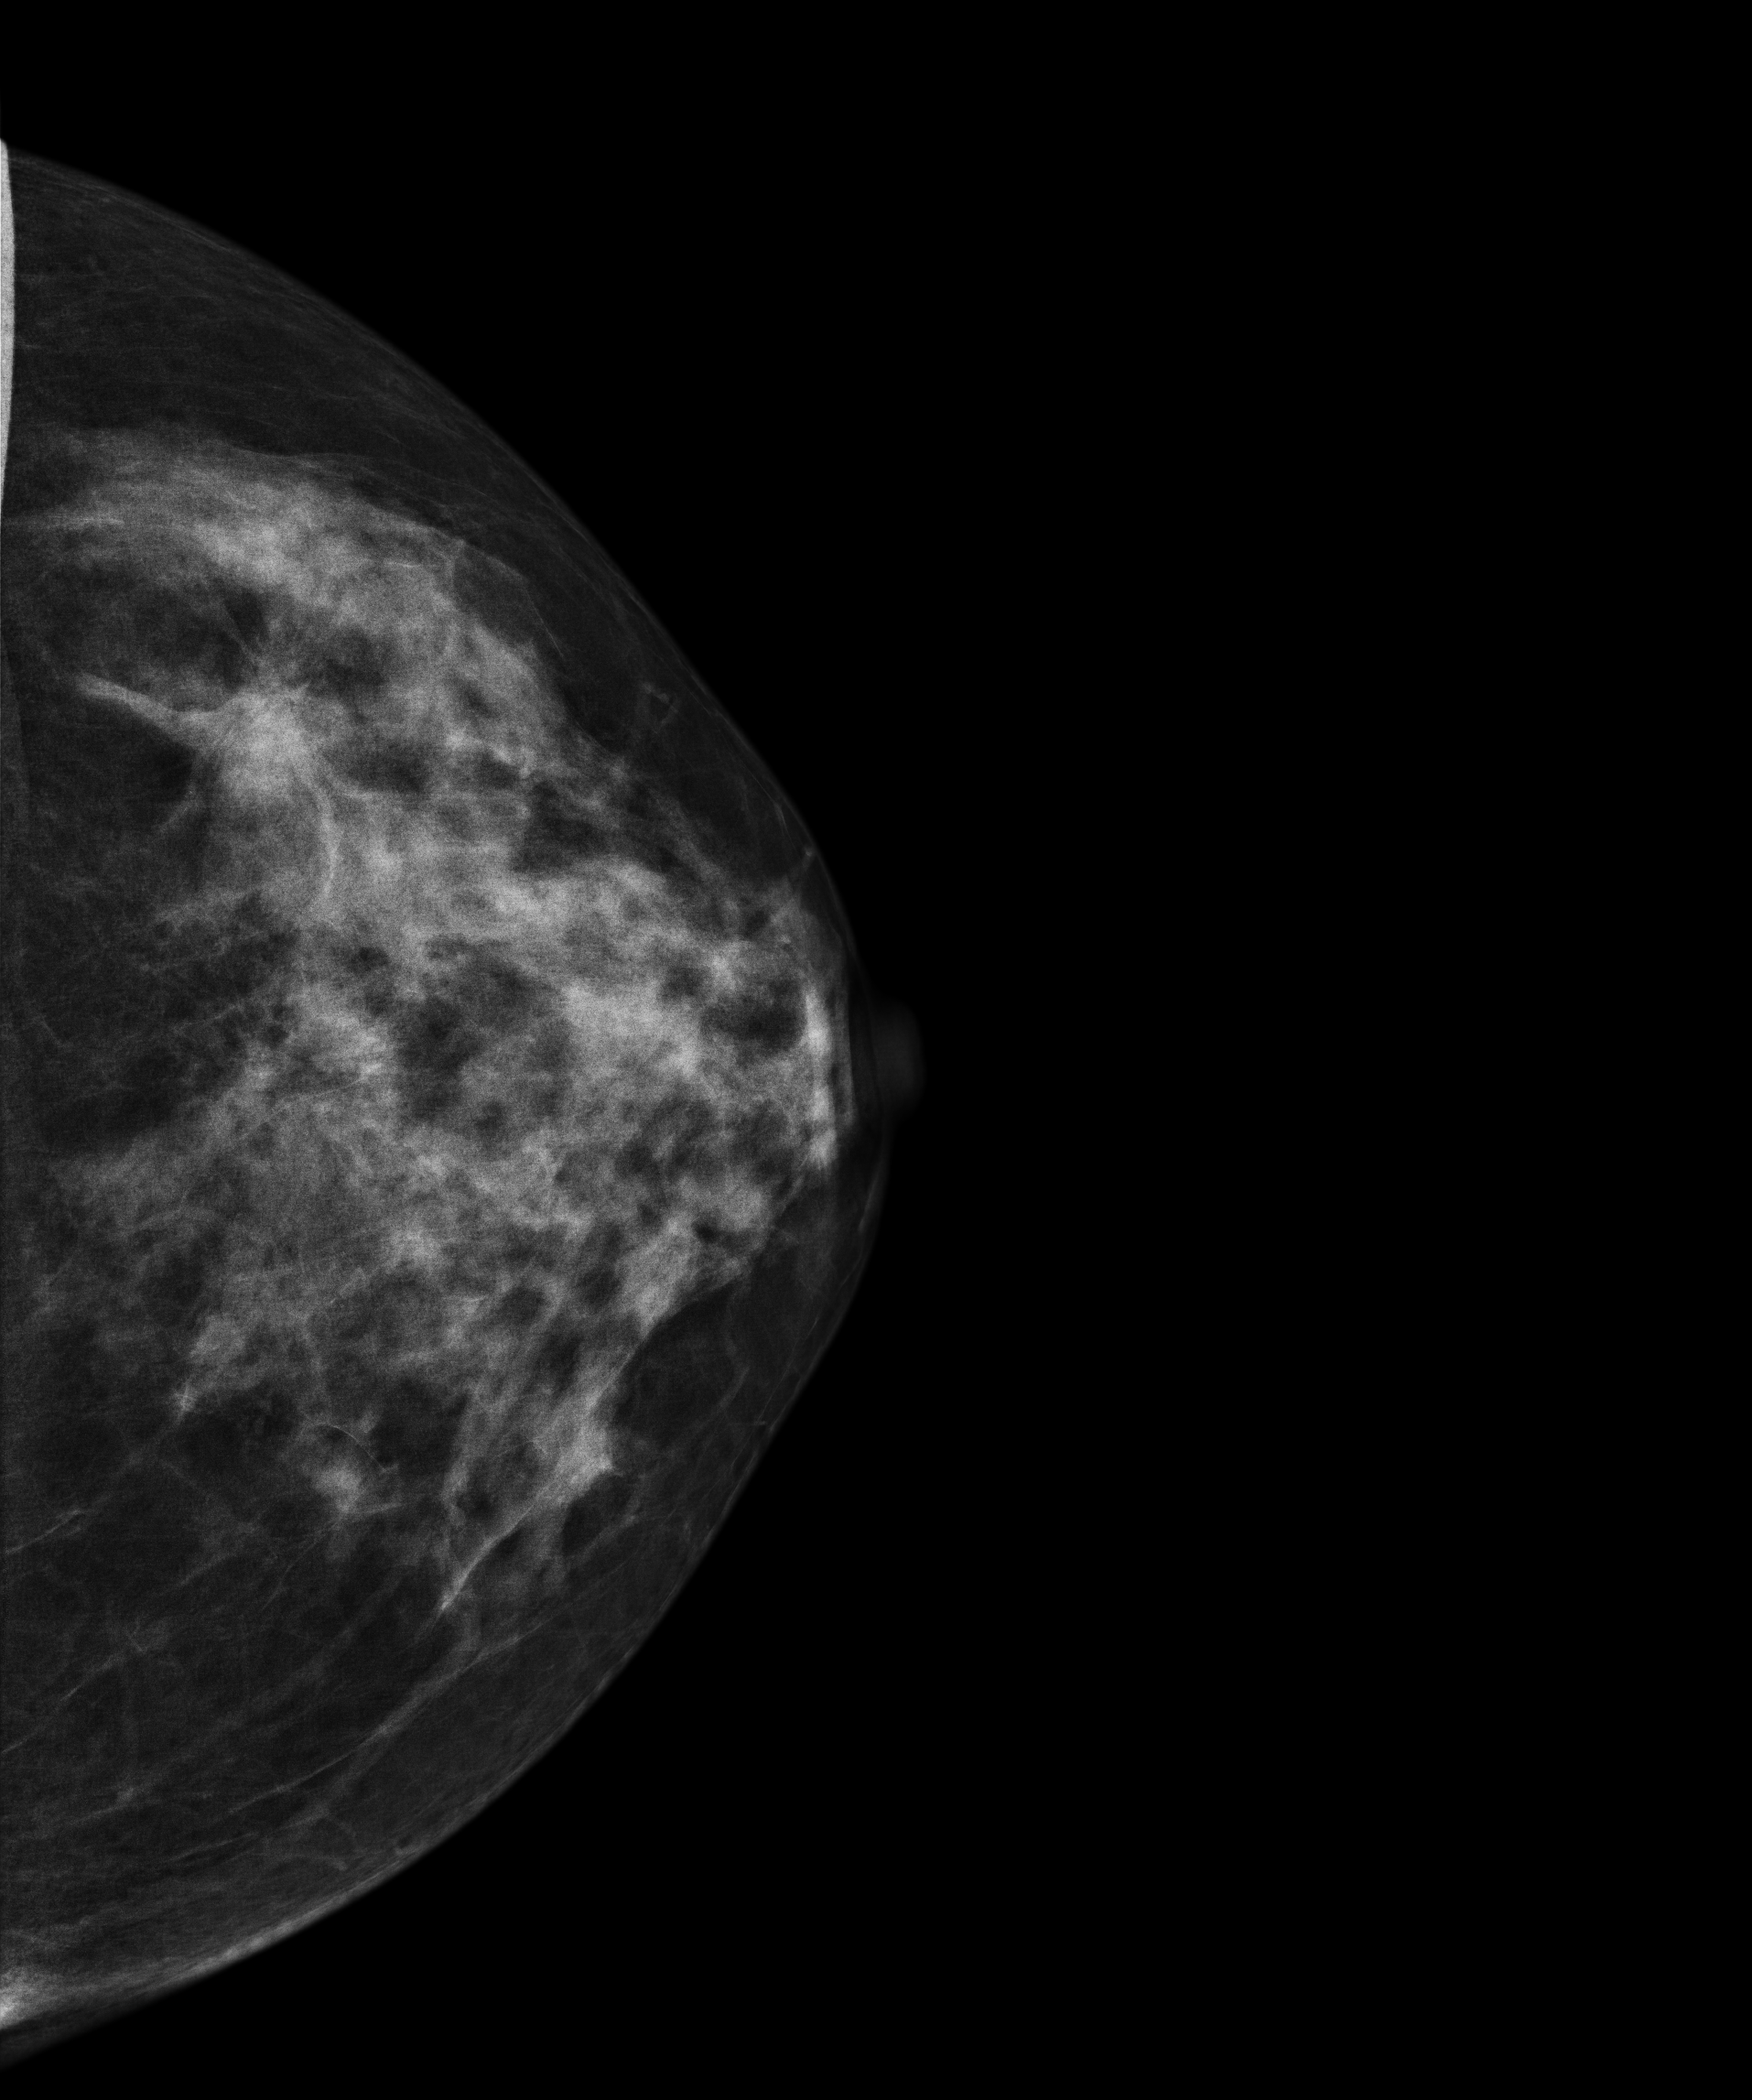
CC mammogram of the left breast. Patient age 50.
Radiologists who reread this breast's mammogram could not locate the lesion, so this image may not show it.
This breast has a mass, pathology-confirmed malignant.